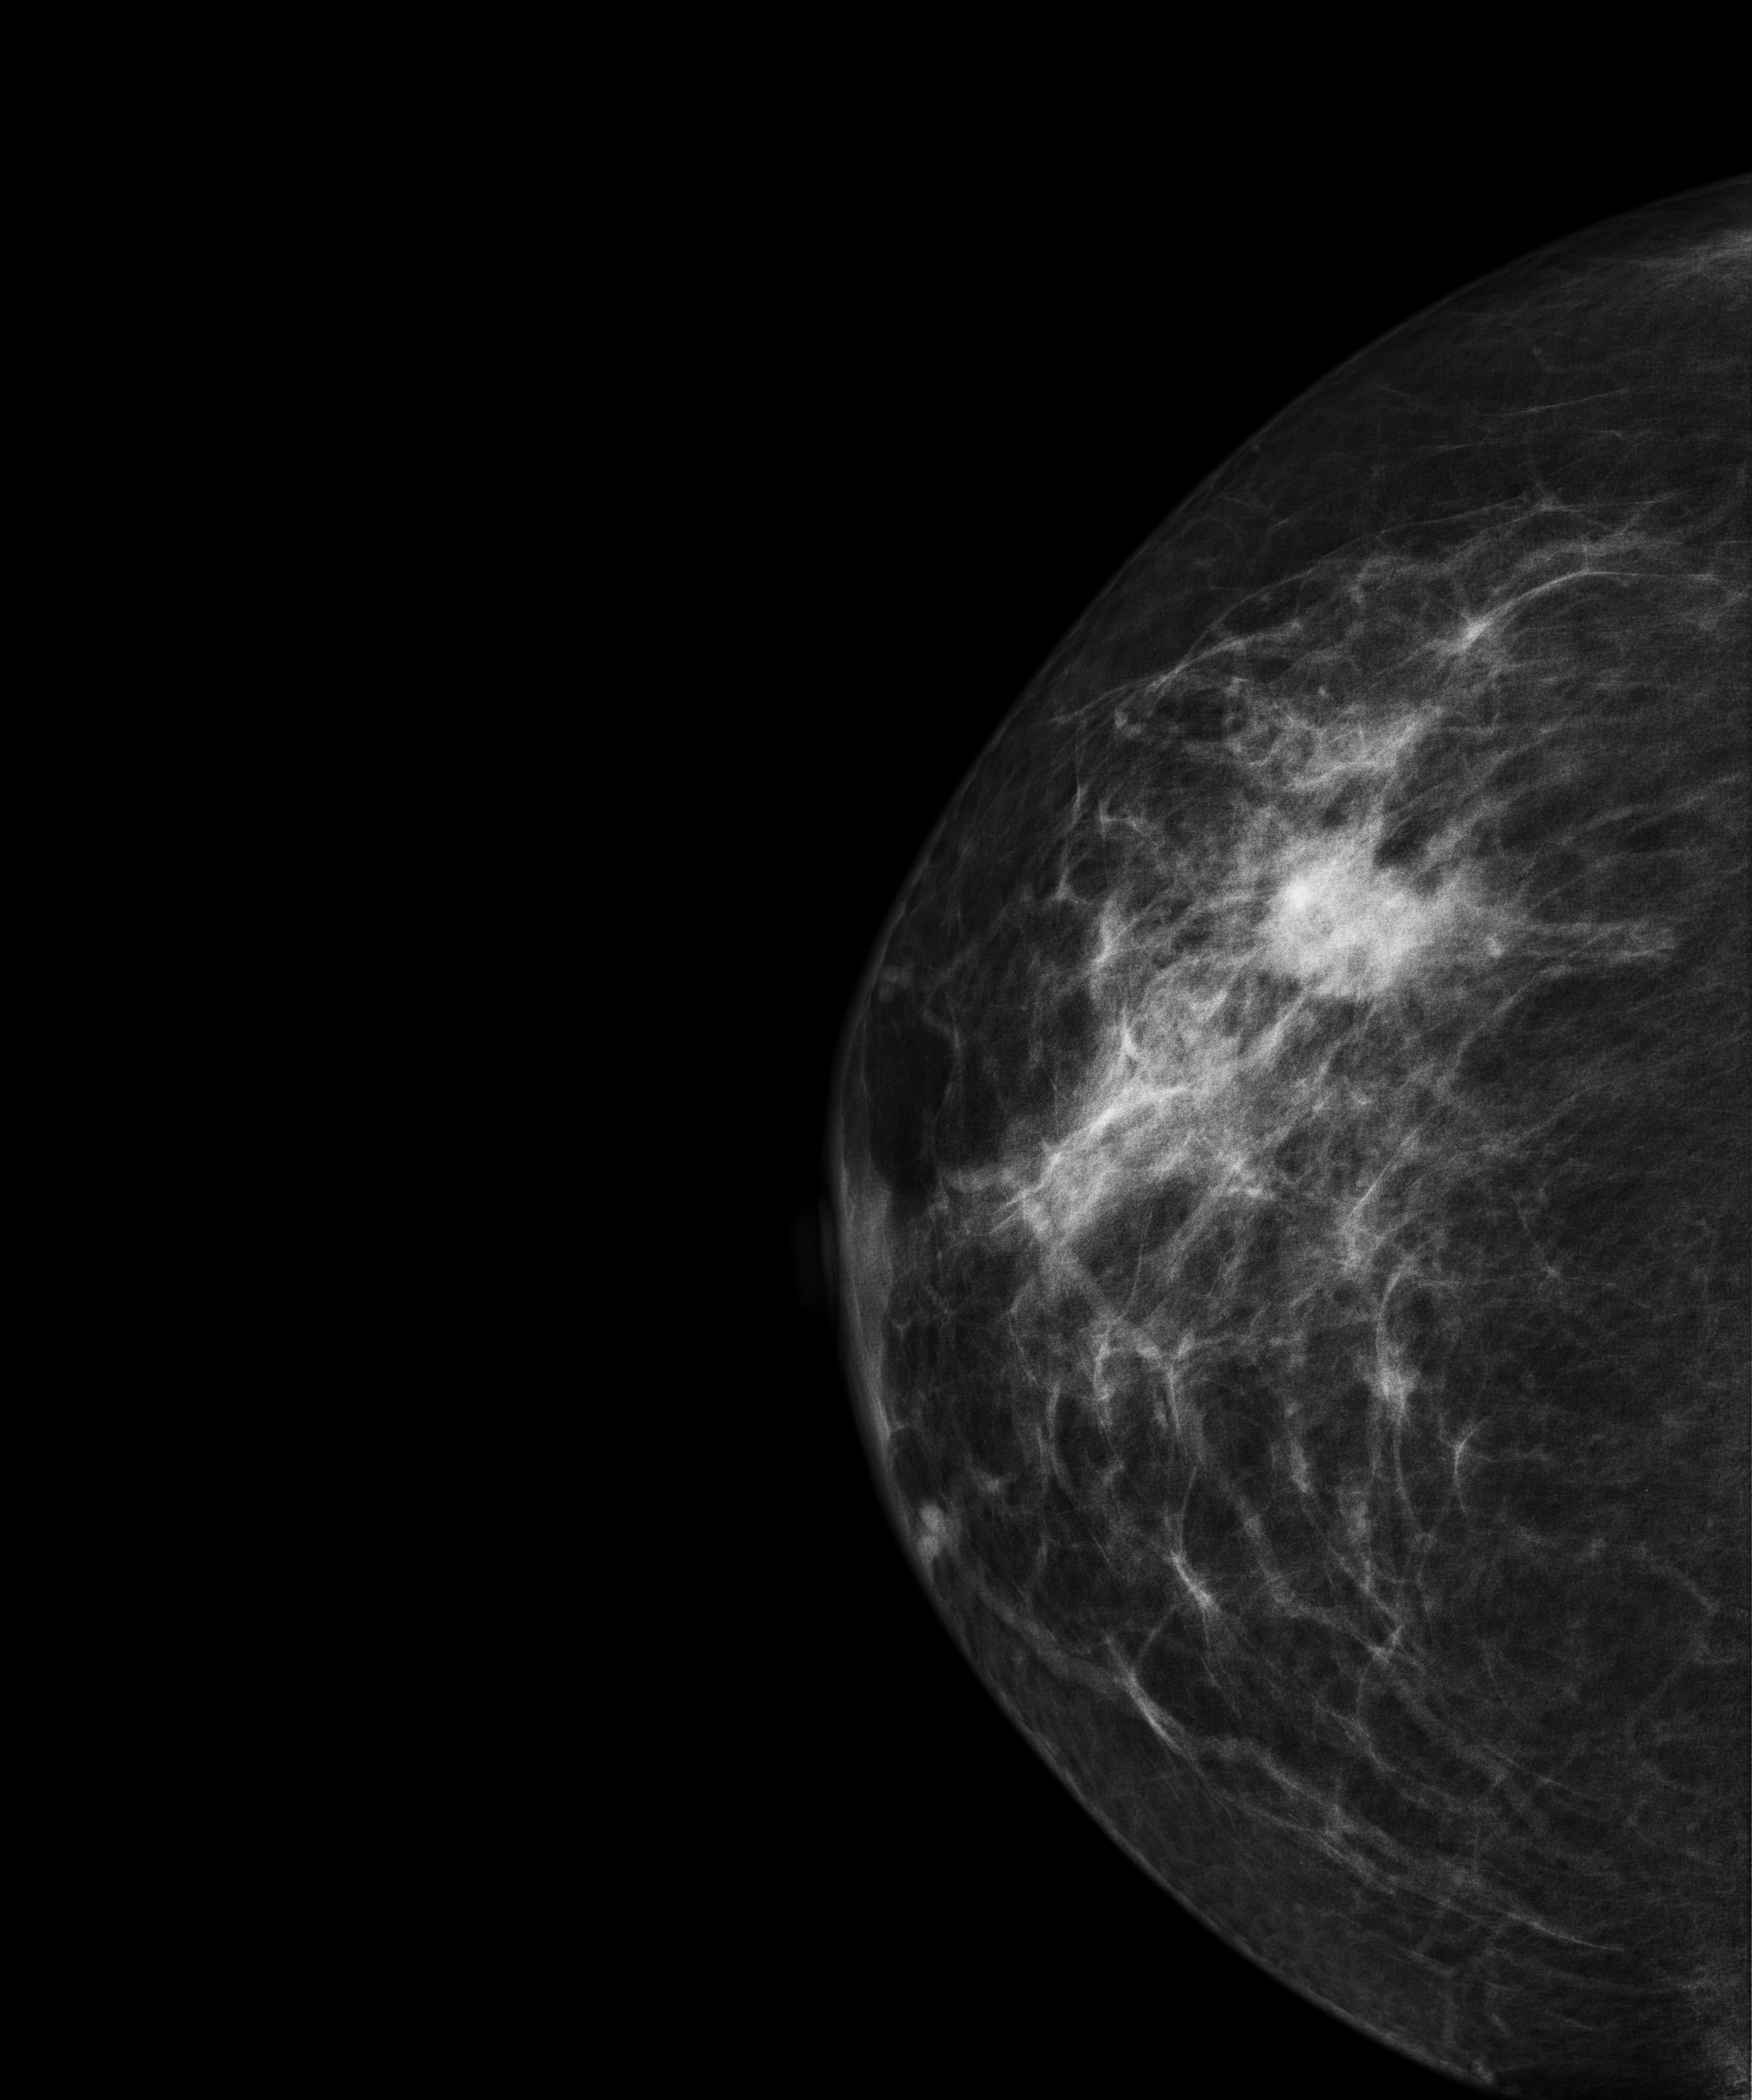
Mammogram, right breast, CC view. Patient age 60.
This breast has a mass, biopsy-proven malignant. Molecular subtype: triple-negative.